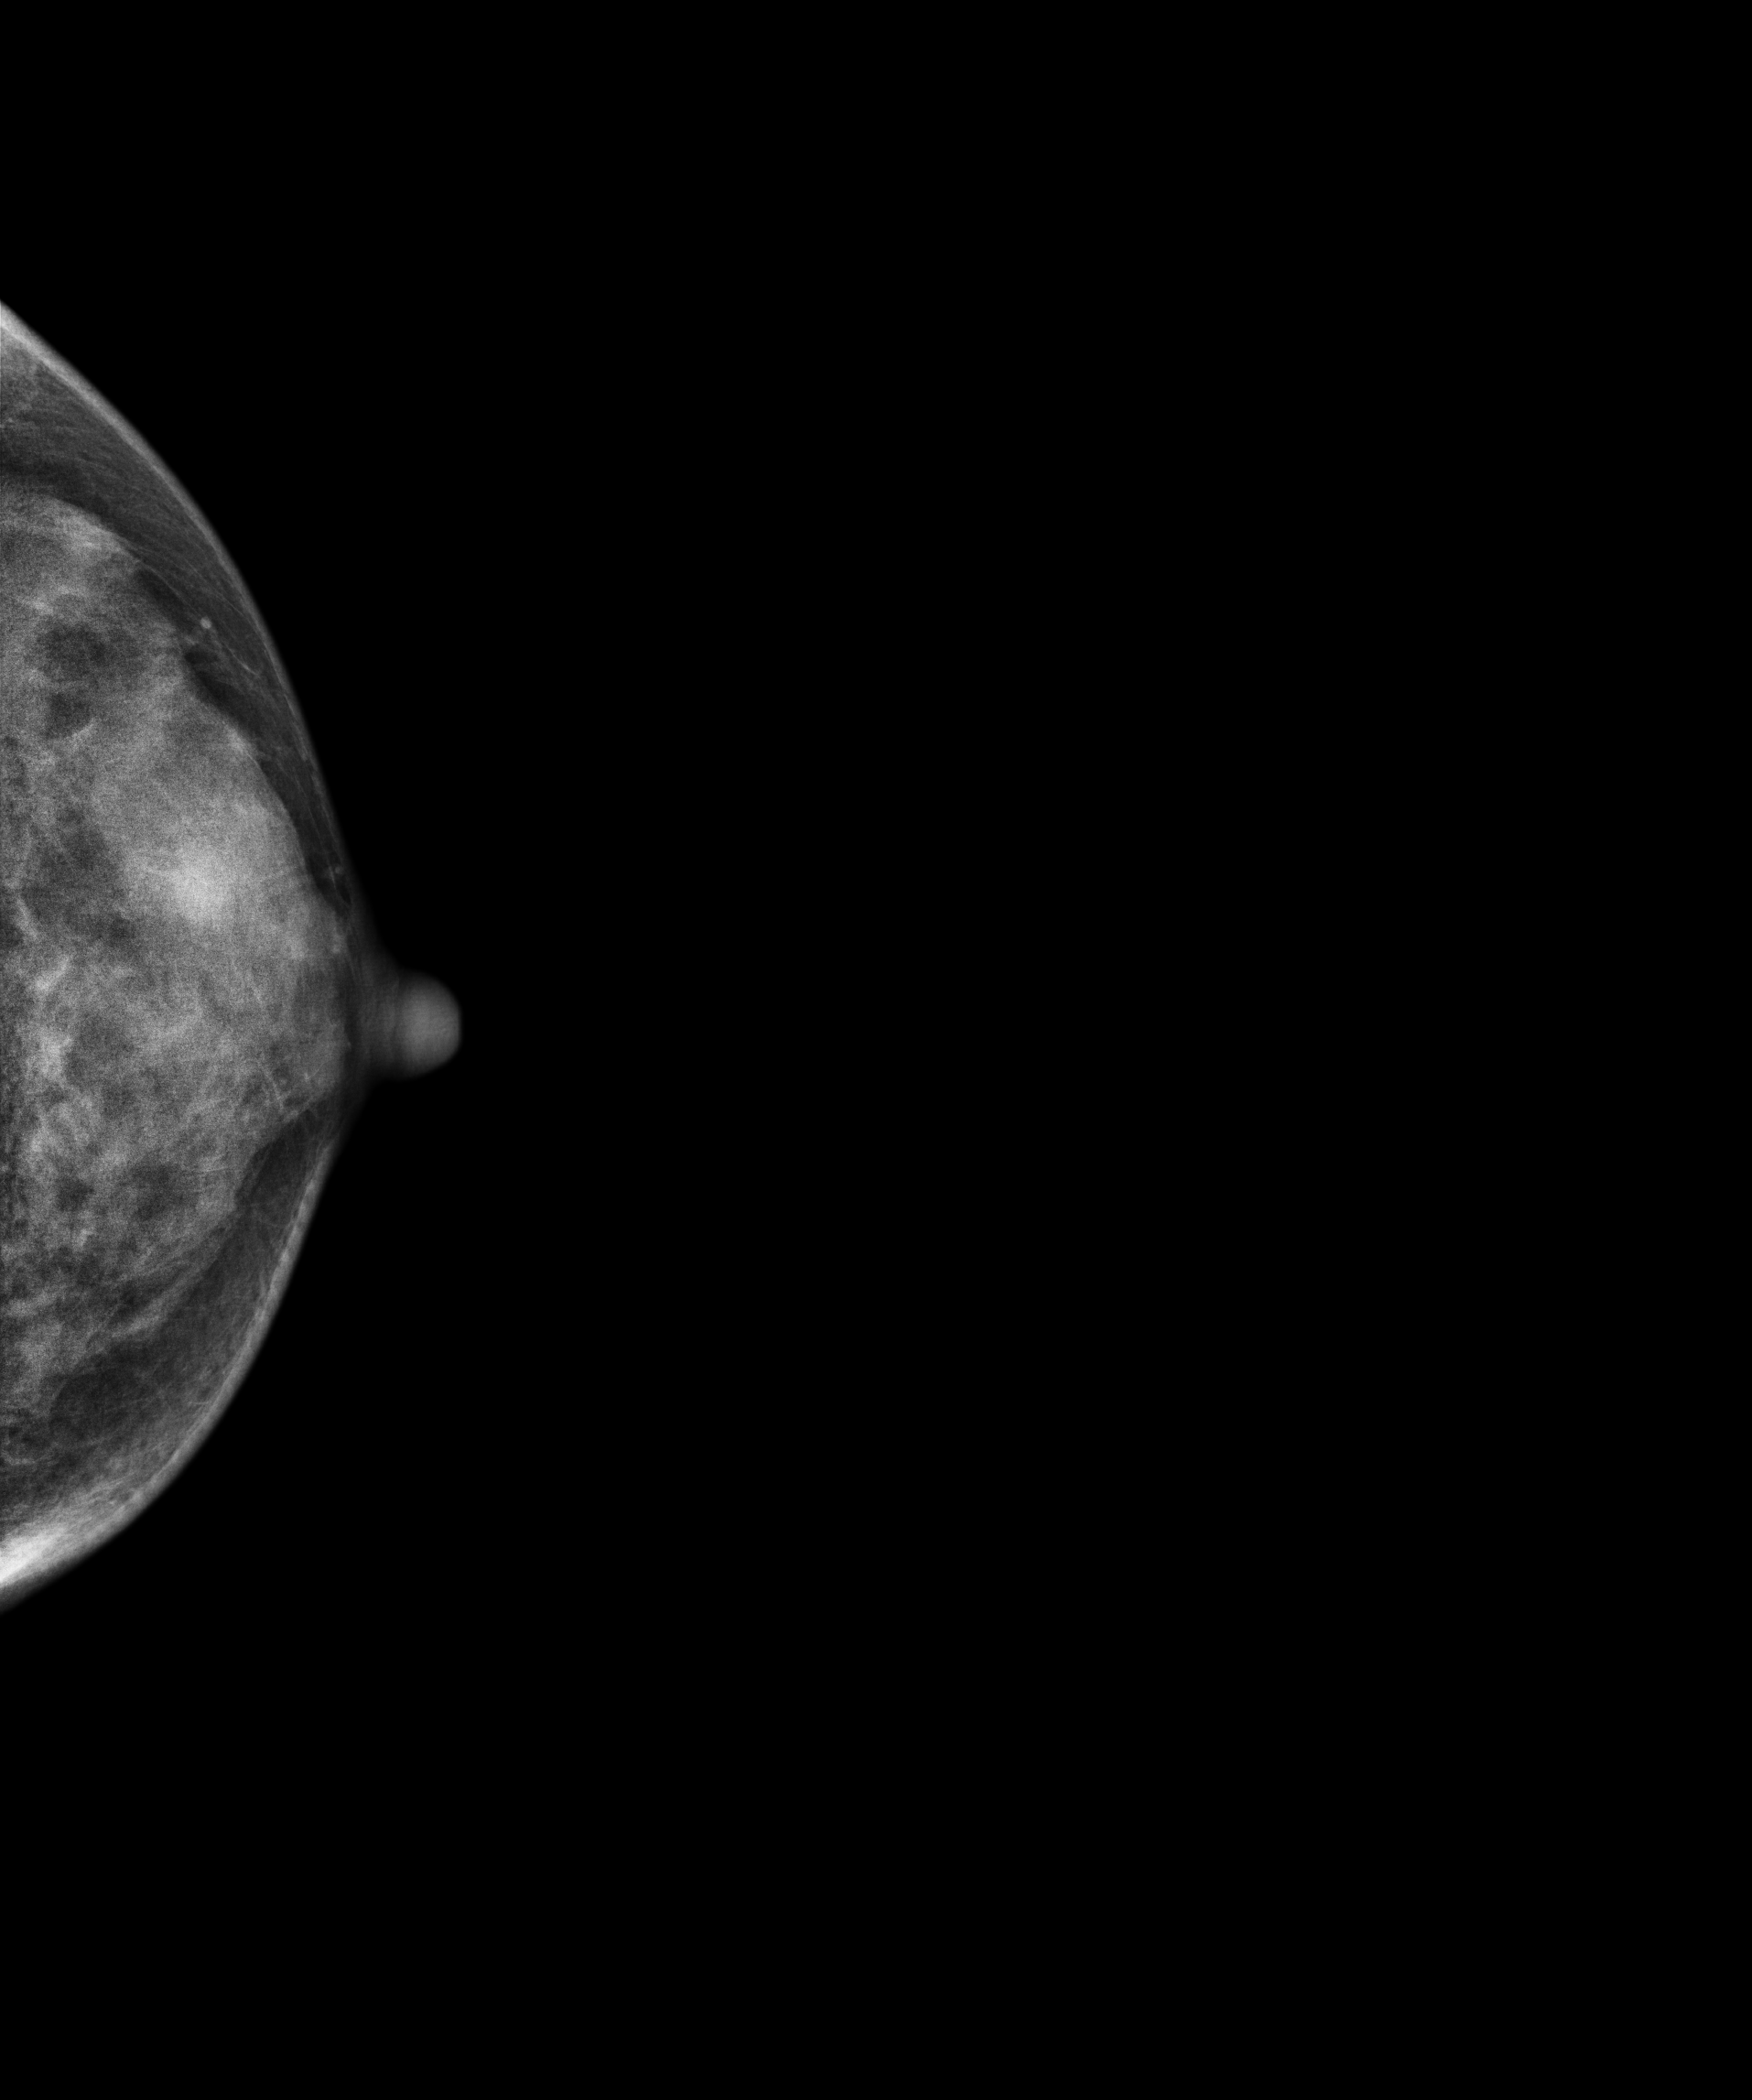
Digital mammography. Left breast, CC projection. 37 y/o patient.
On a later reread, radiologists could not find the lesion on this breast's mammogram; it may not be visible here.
This breast has a mass, pathology-confirmed benign.